Right-breast mammogram, CC. Patient age 50.
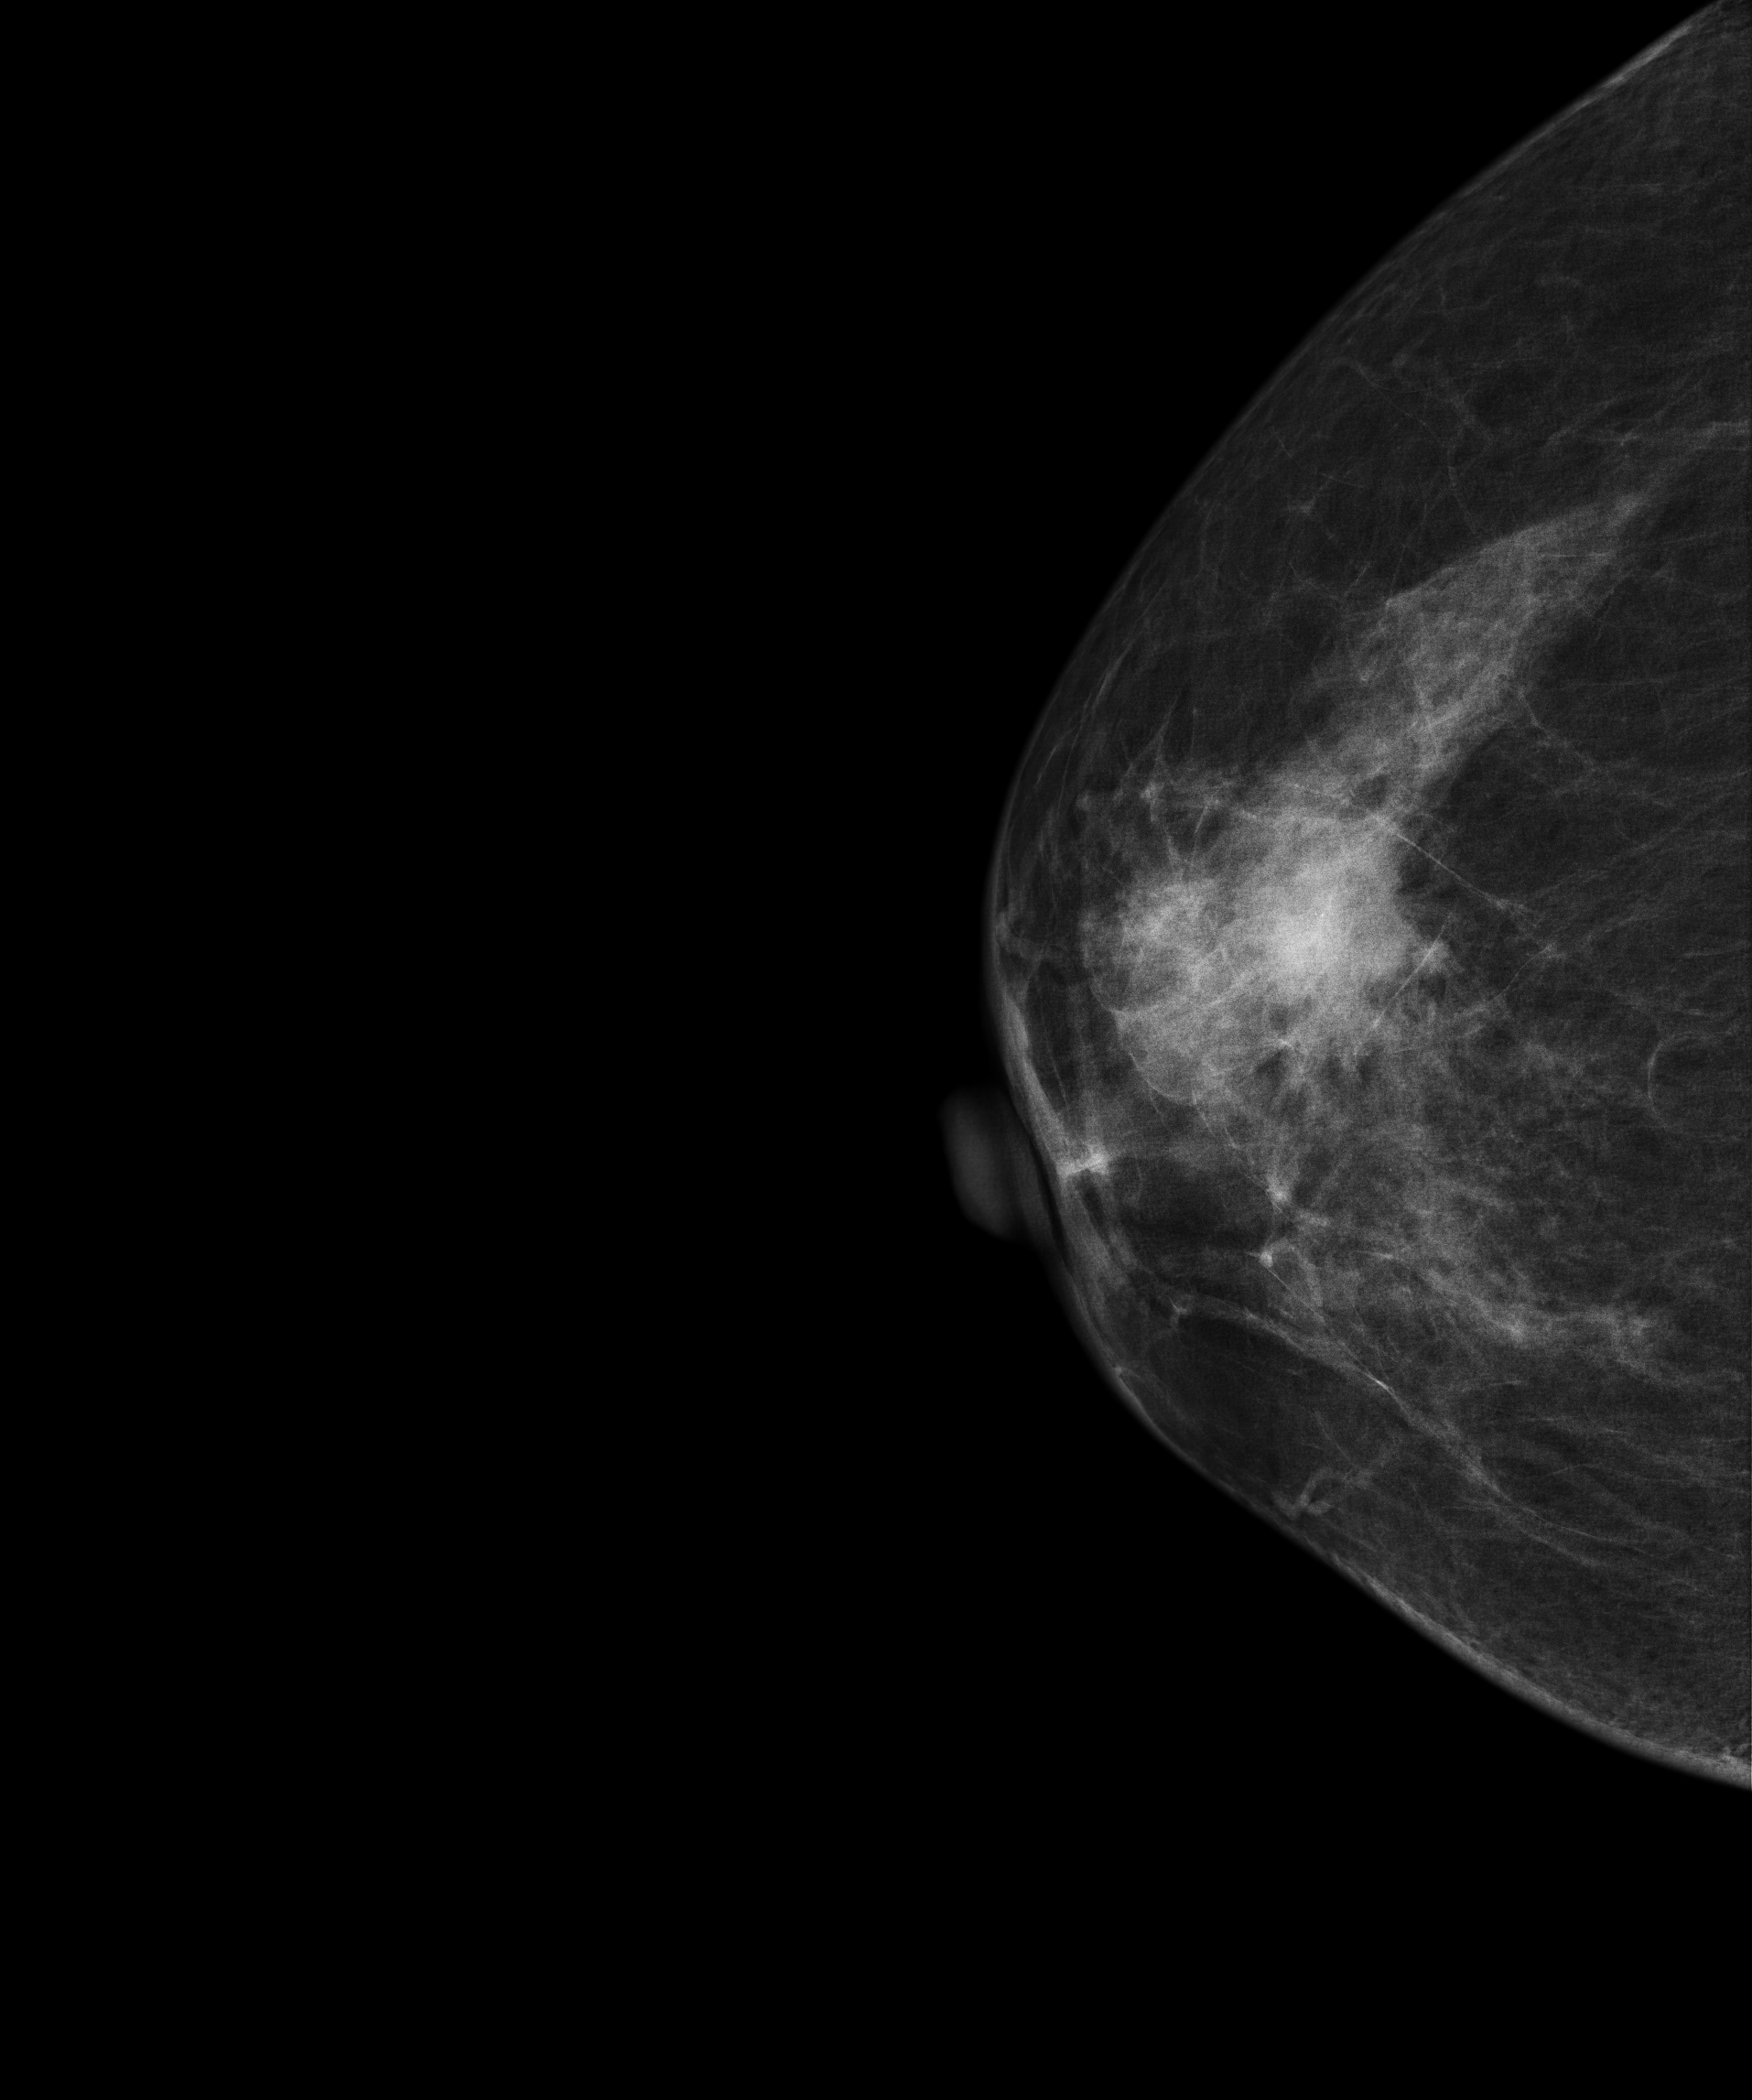
This breast has a mass, biopsy-proven malignant. Molecular subtype: luminal B.